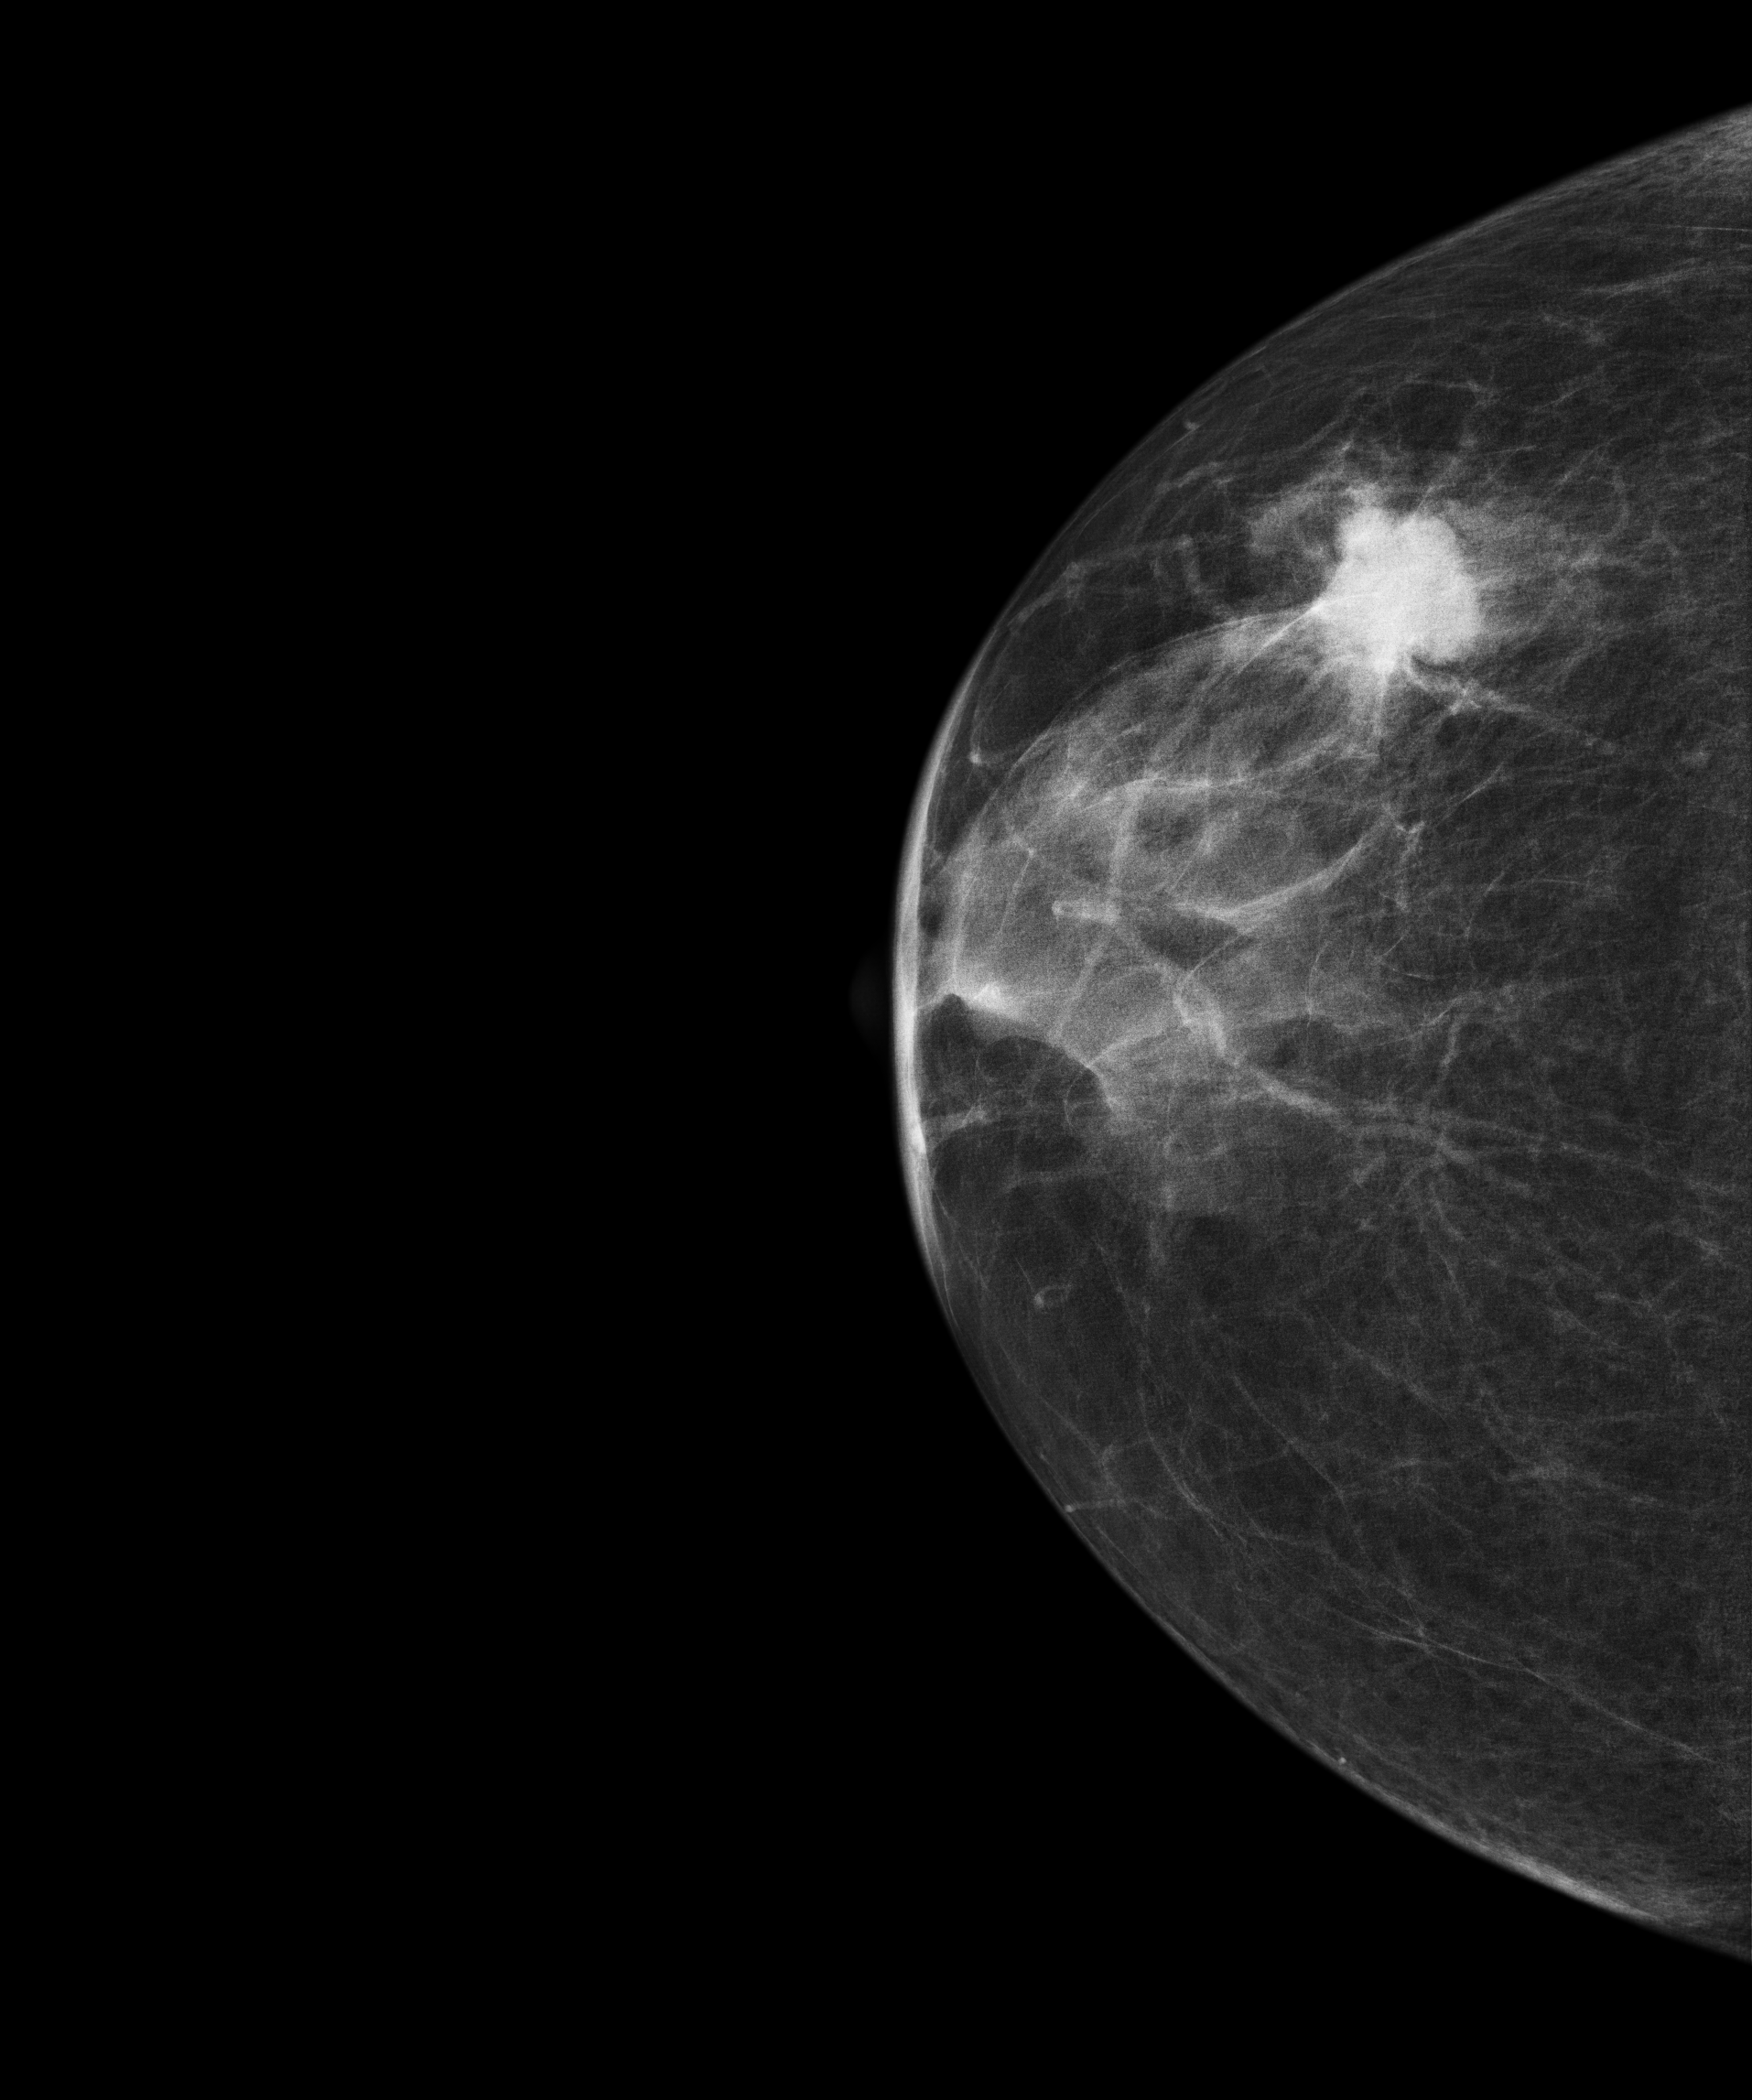
Digital mammography. Right breast, CC projection. 72 y/o patient.
This breast has a mass, biopsy-proven malignant. Molecular subtype: luminal B.